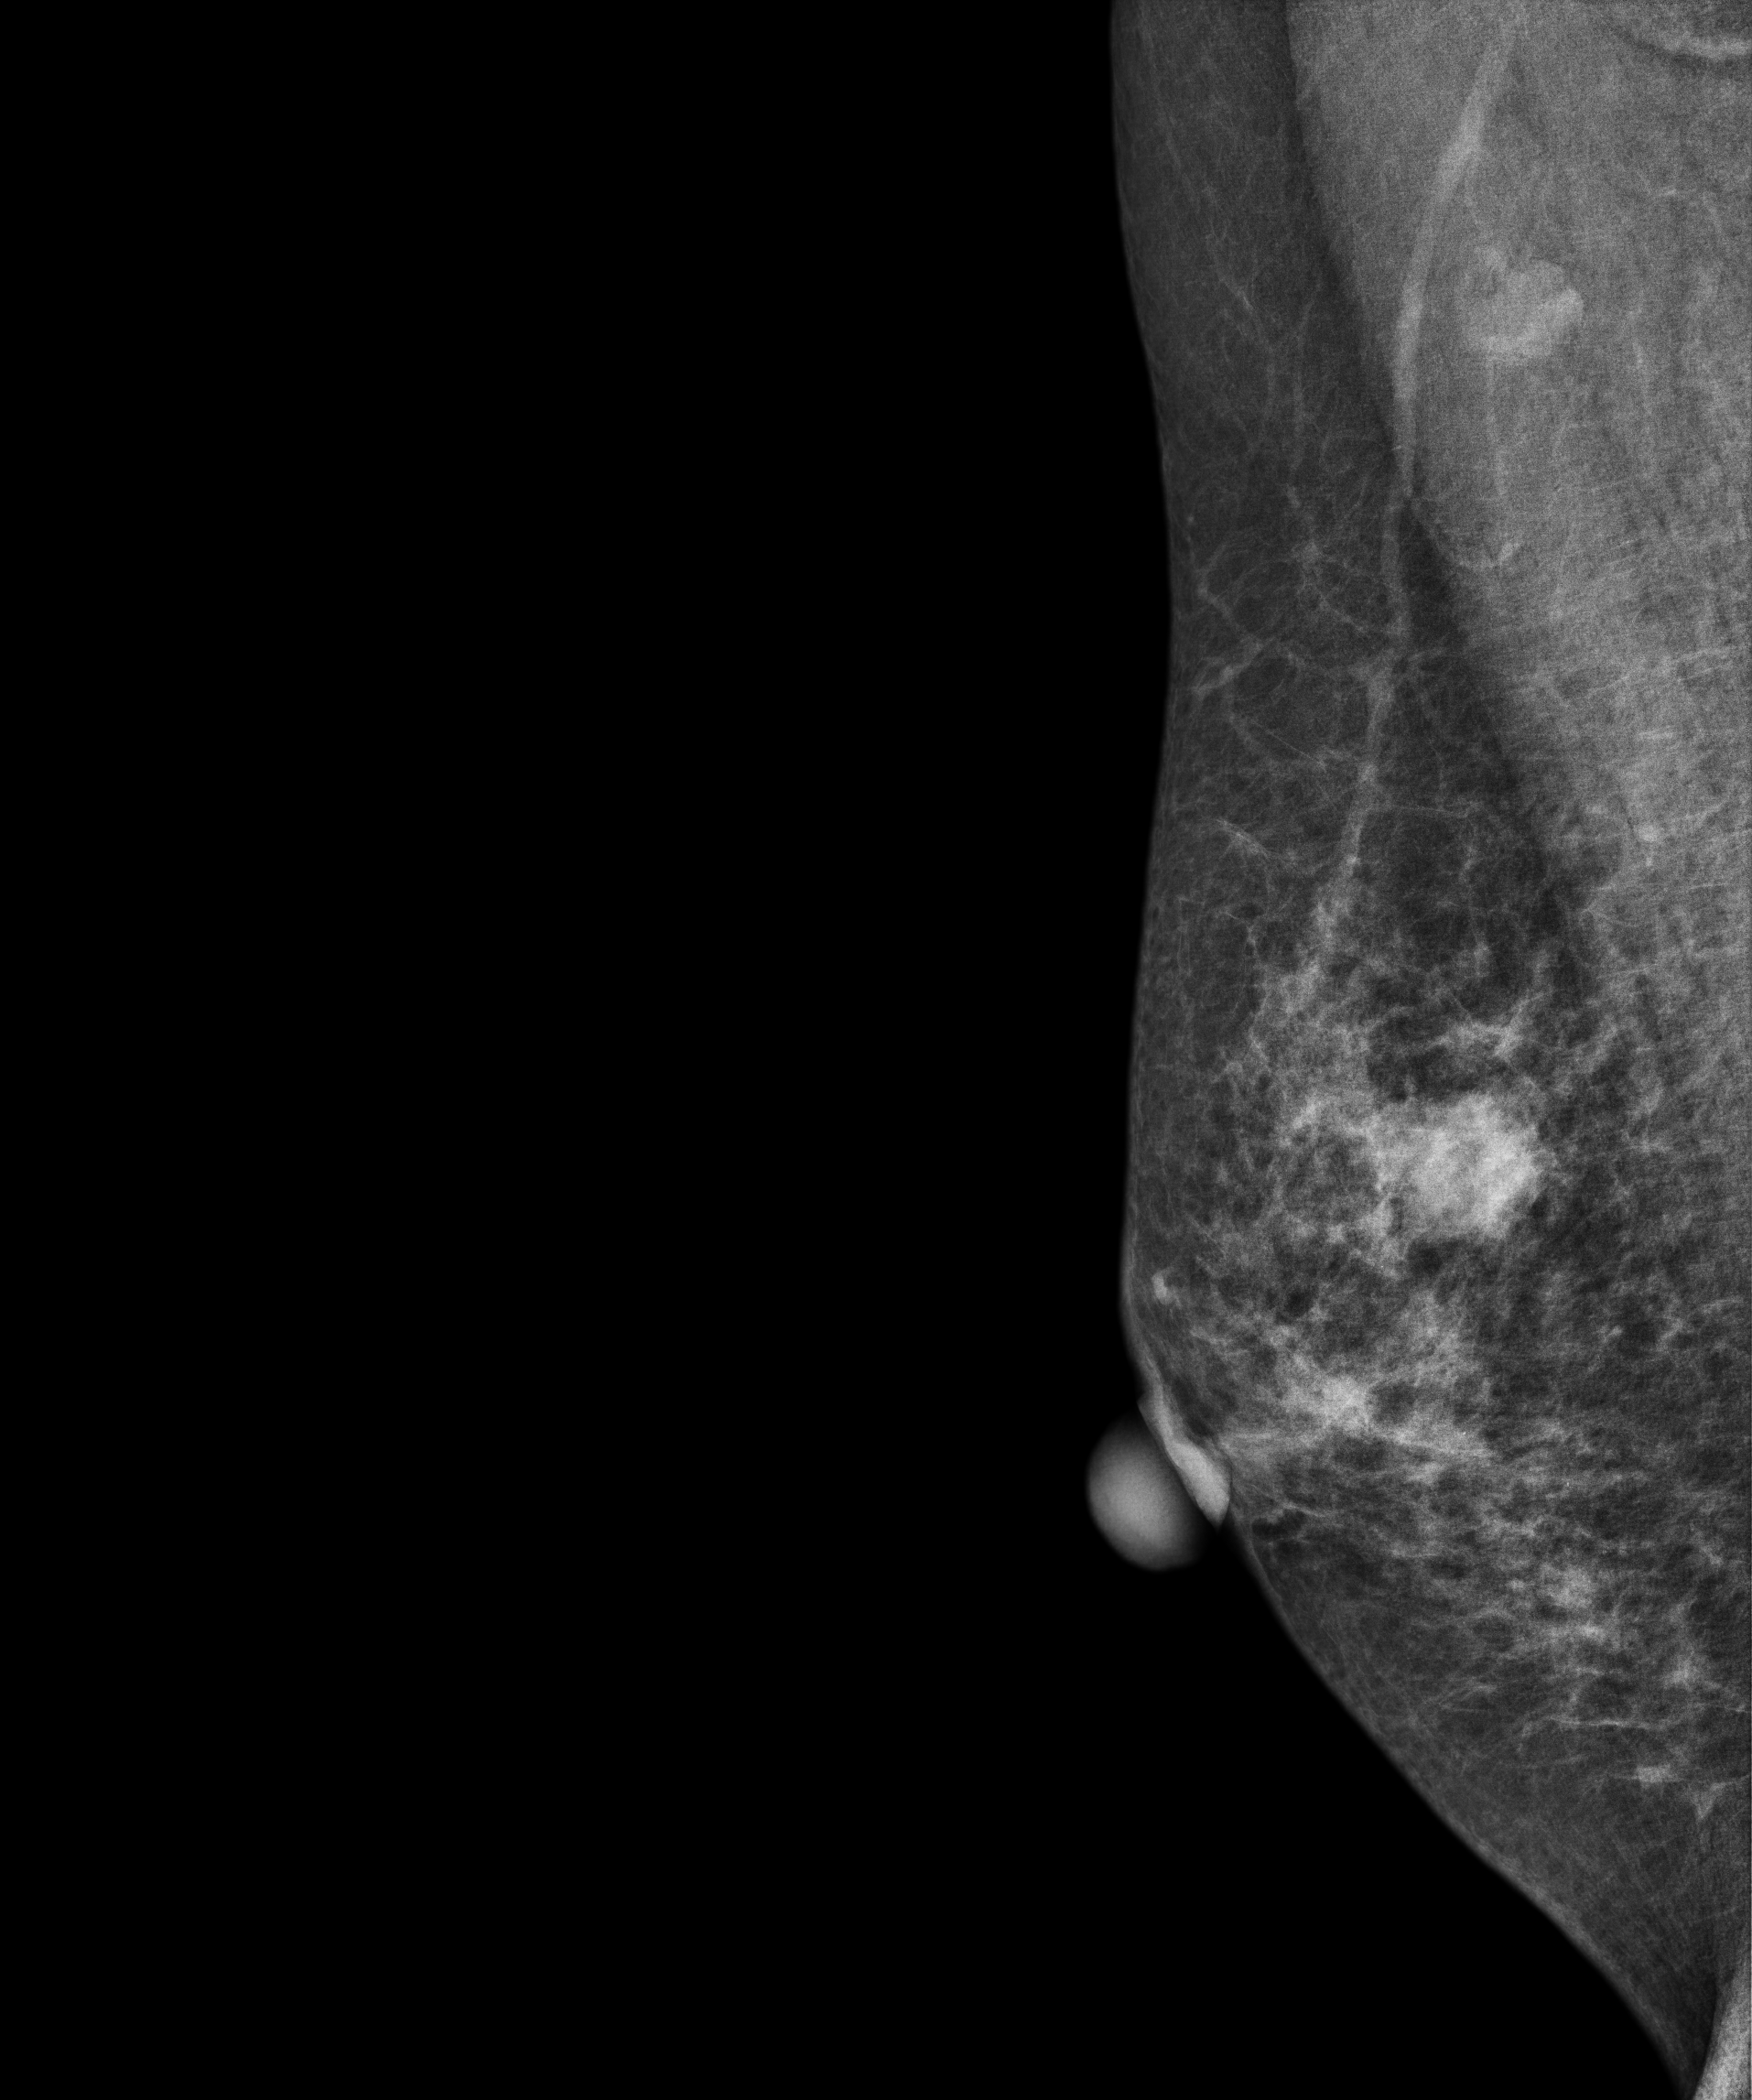
MLO mammogram of the right breast. 60 y/o patient.
This breast has a mass, biopsy-confirmed malignant. Molecular subtype: luminal B.